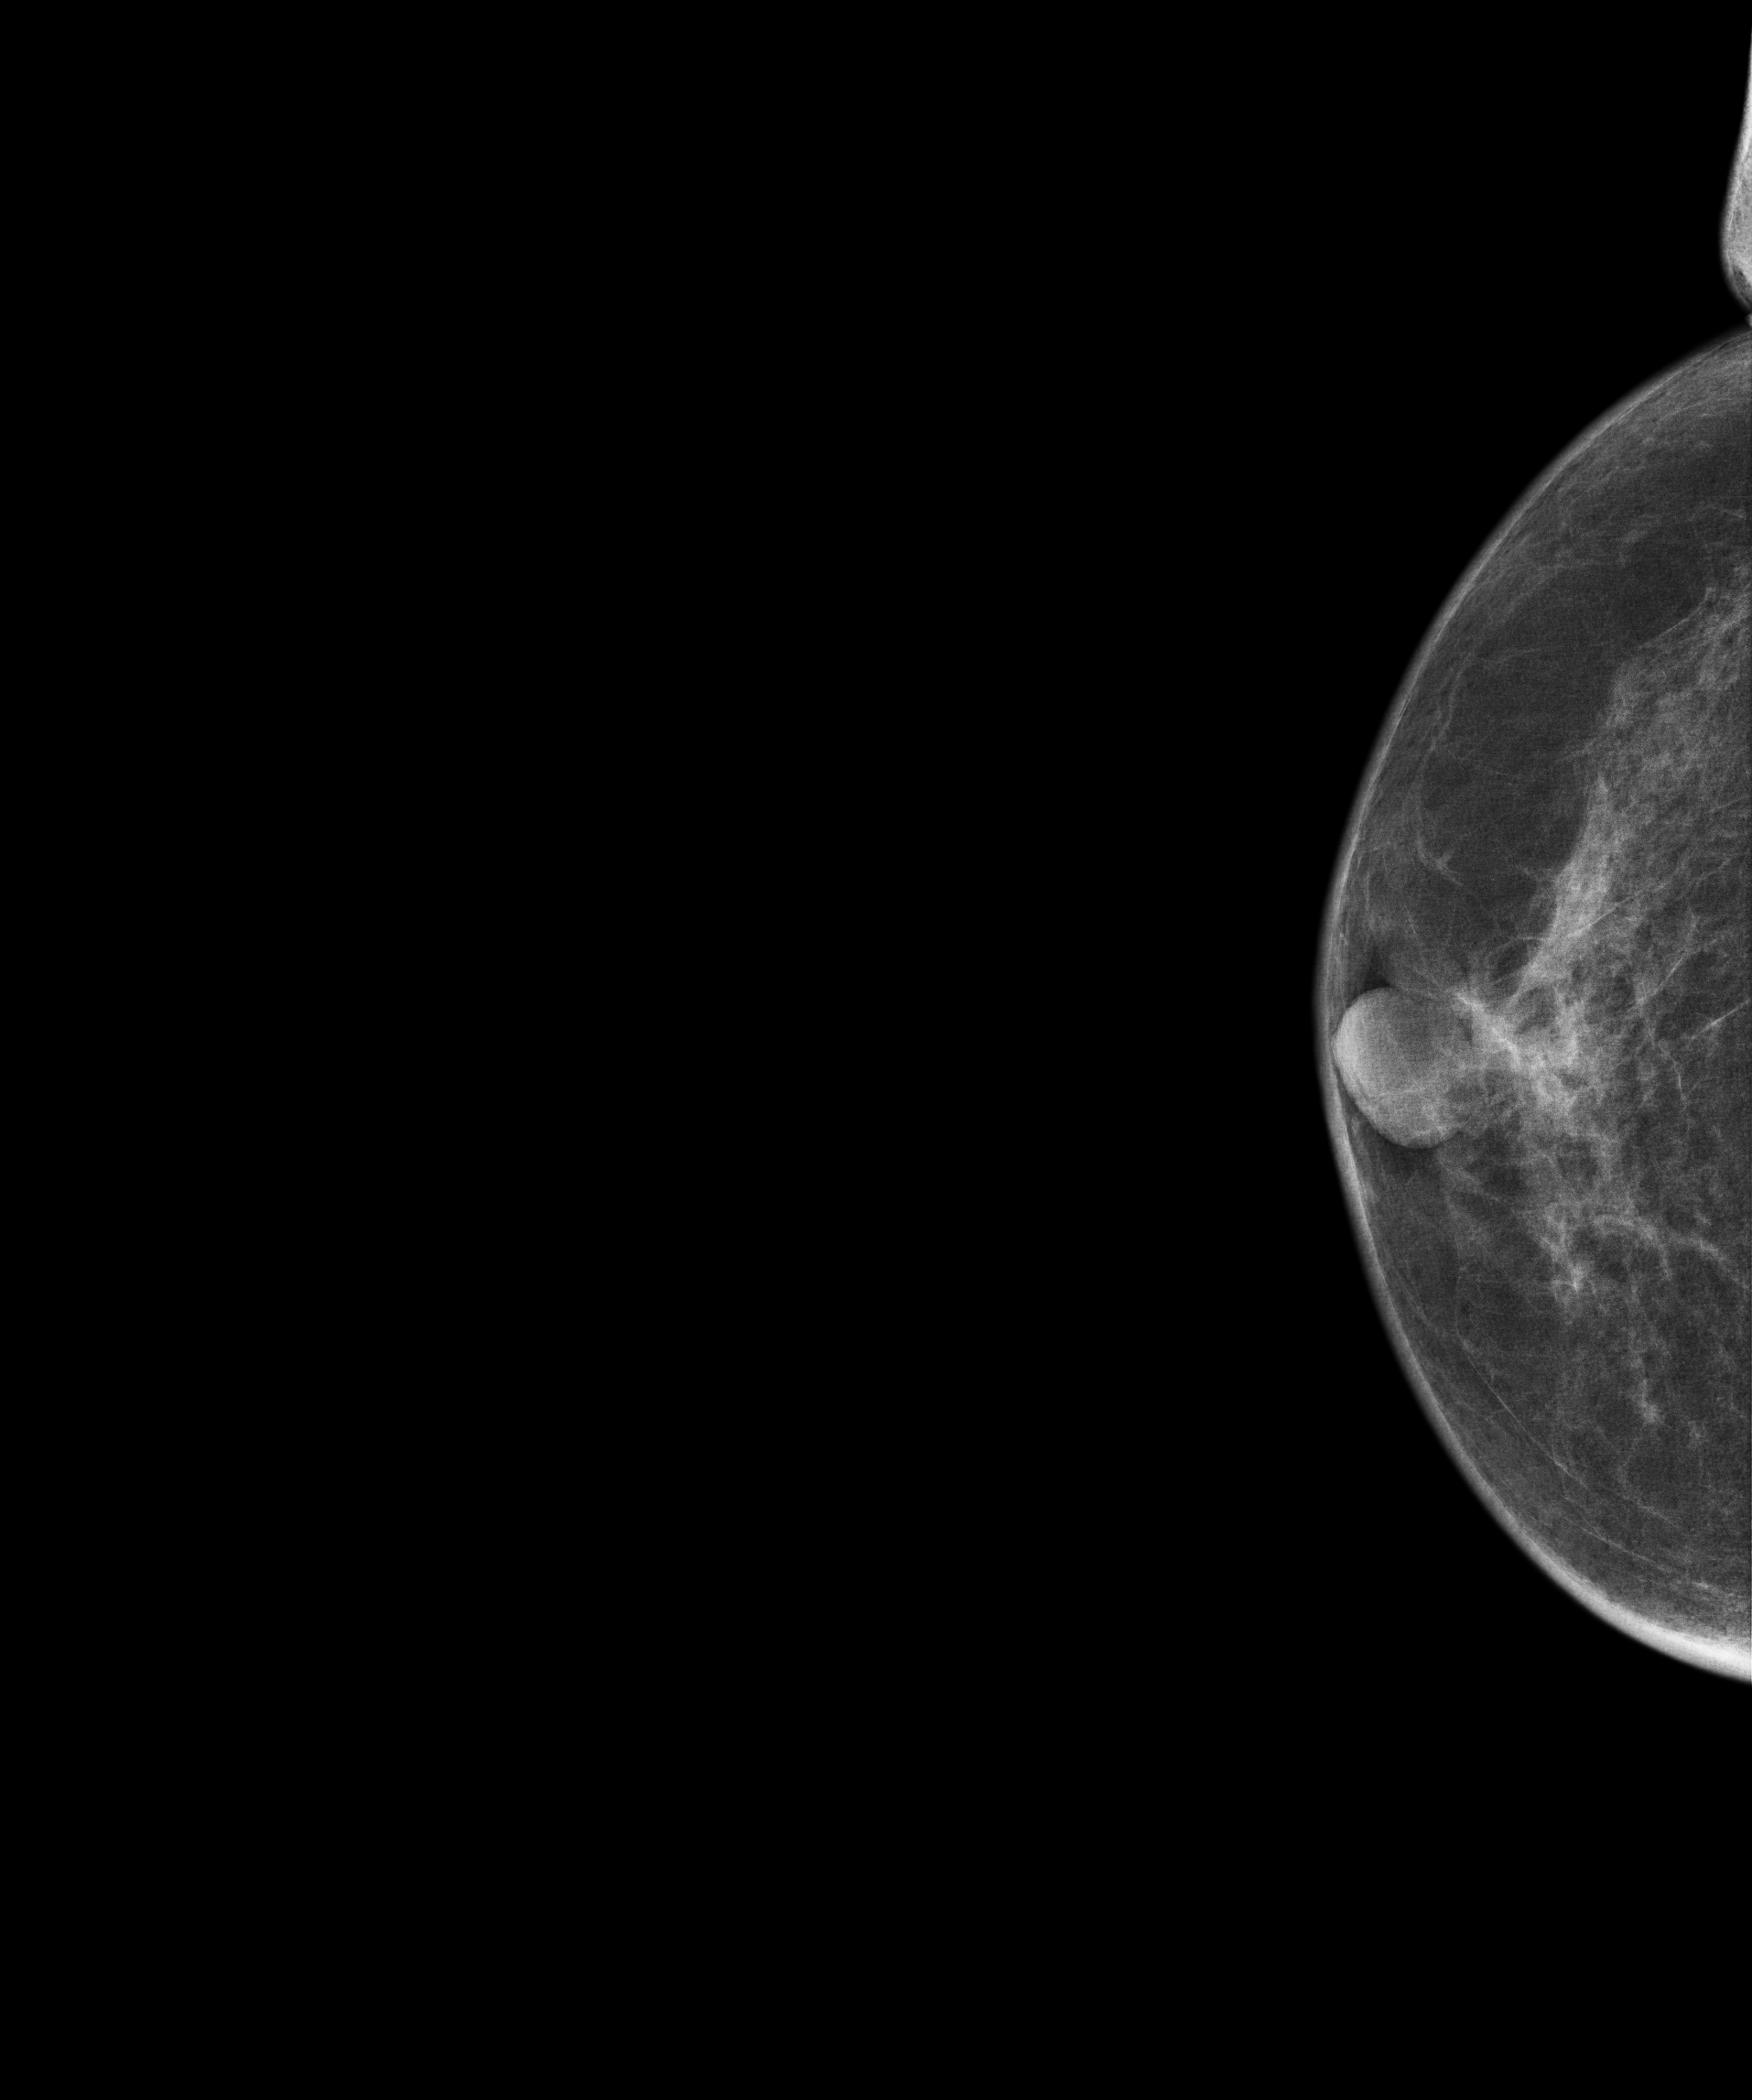
Digital mammography. Right breast, cranio-caudal projection. 61 y/o patient.
Contralateral breast — no documented abnormality on this side.